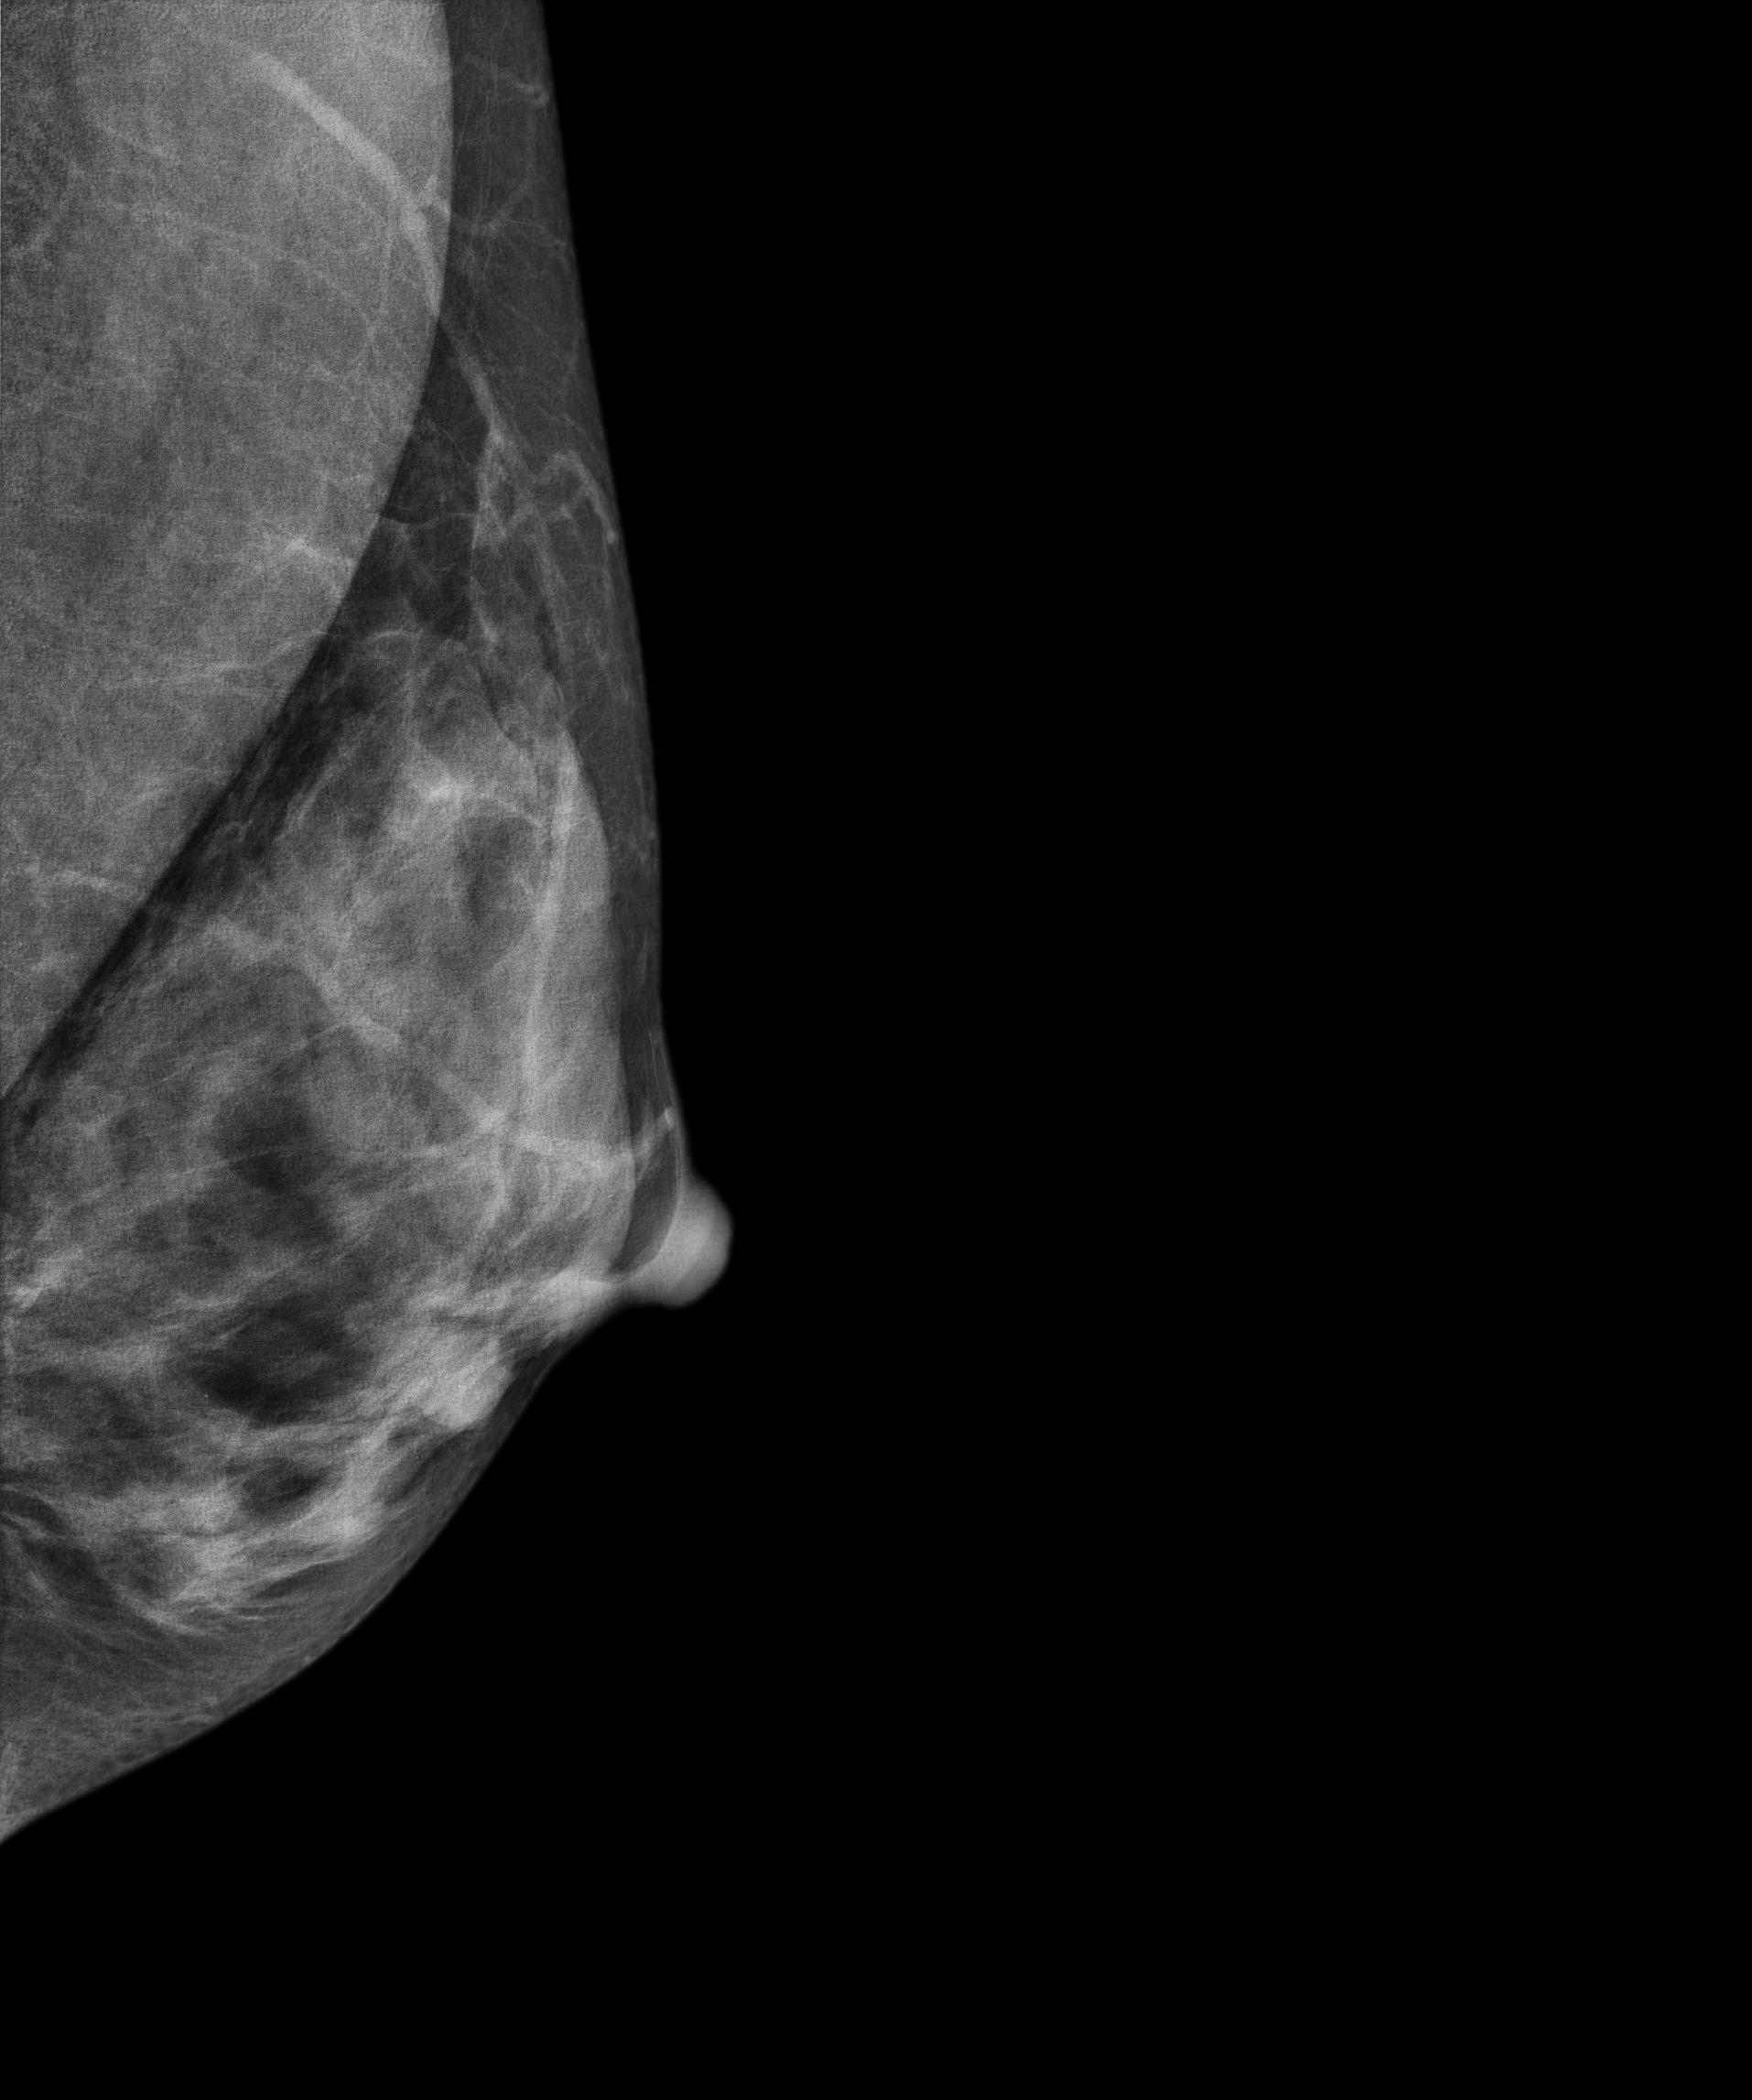
Mammogram — left MLO. 40 y/o patient.
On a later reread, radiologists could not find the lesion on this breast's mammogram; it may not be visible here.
This breast has a mass, biopsy-proven benign.